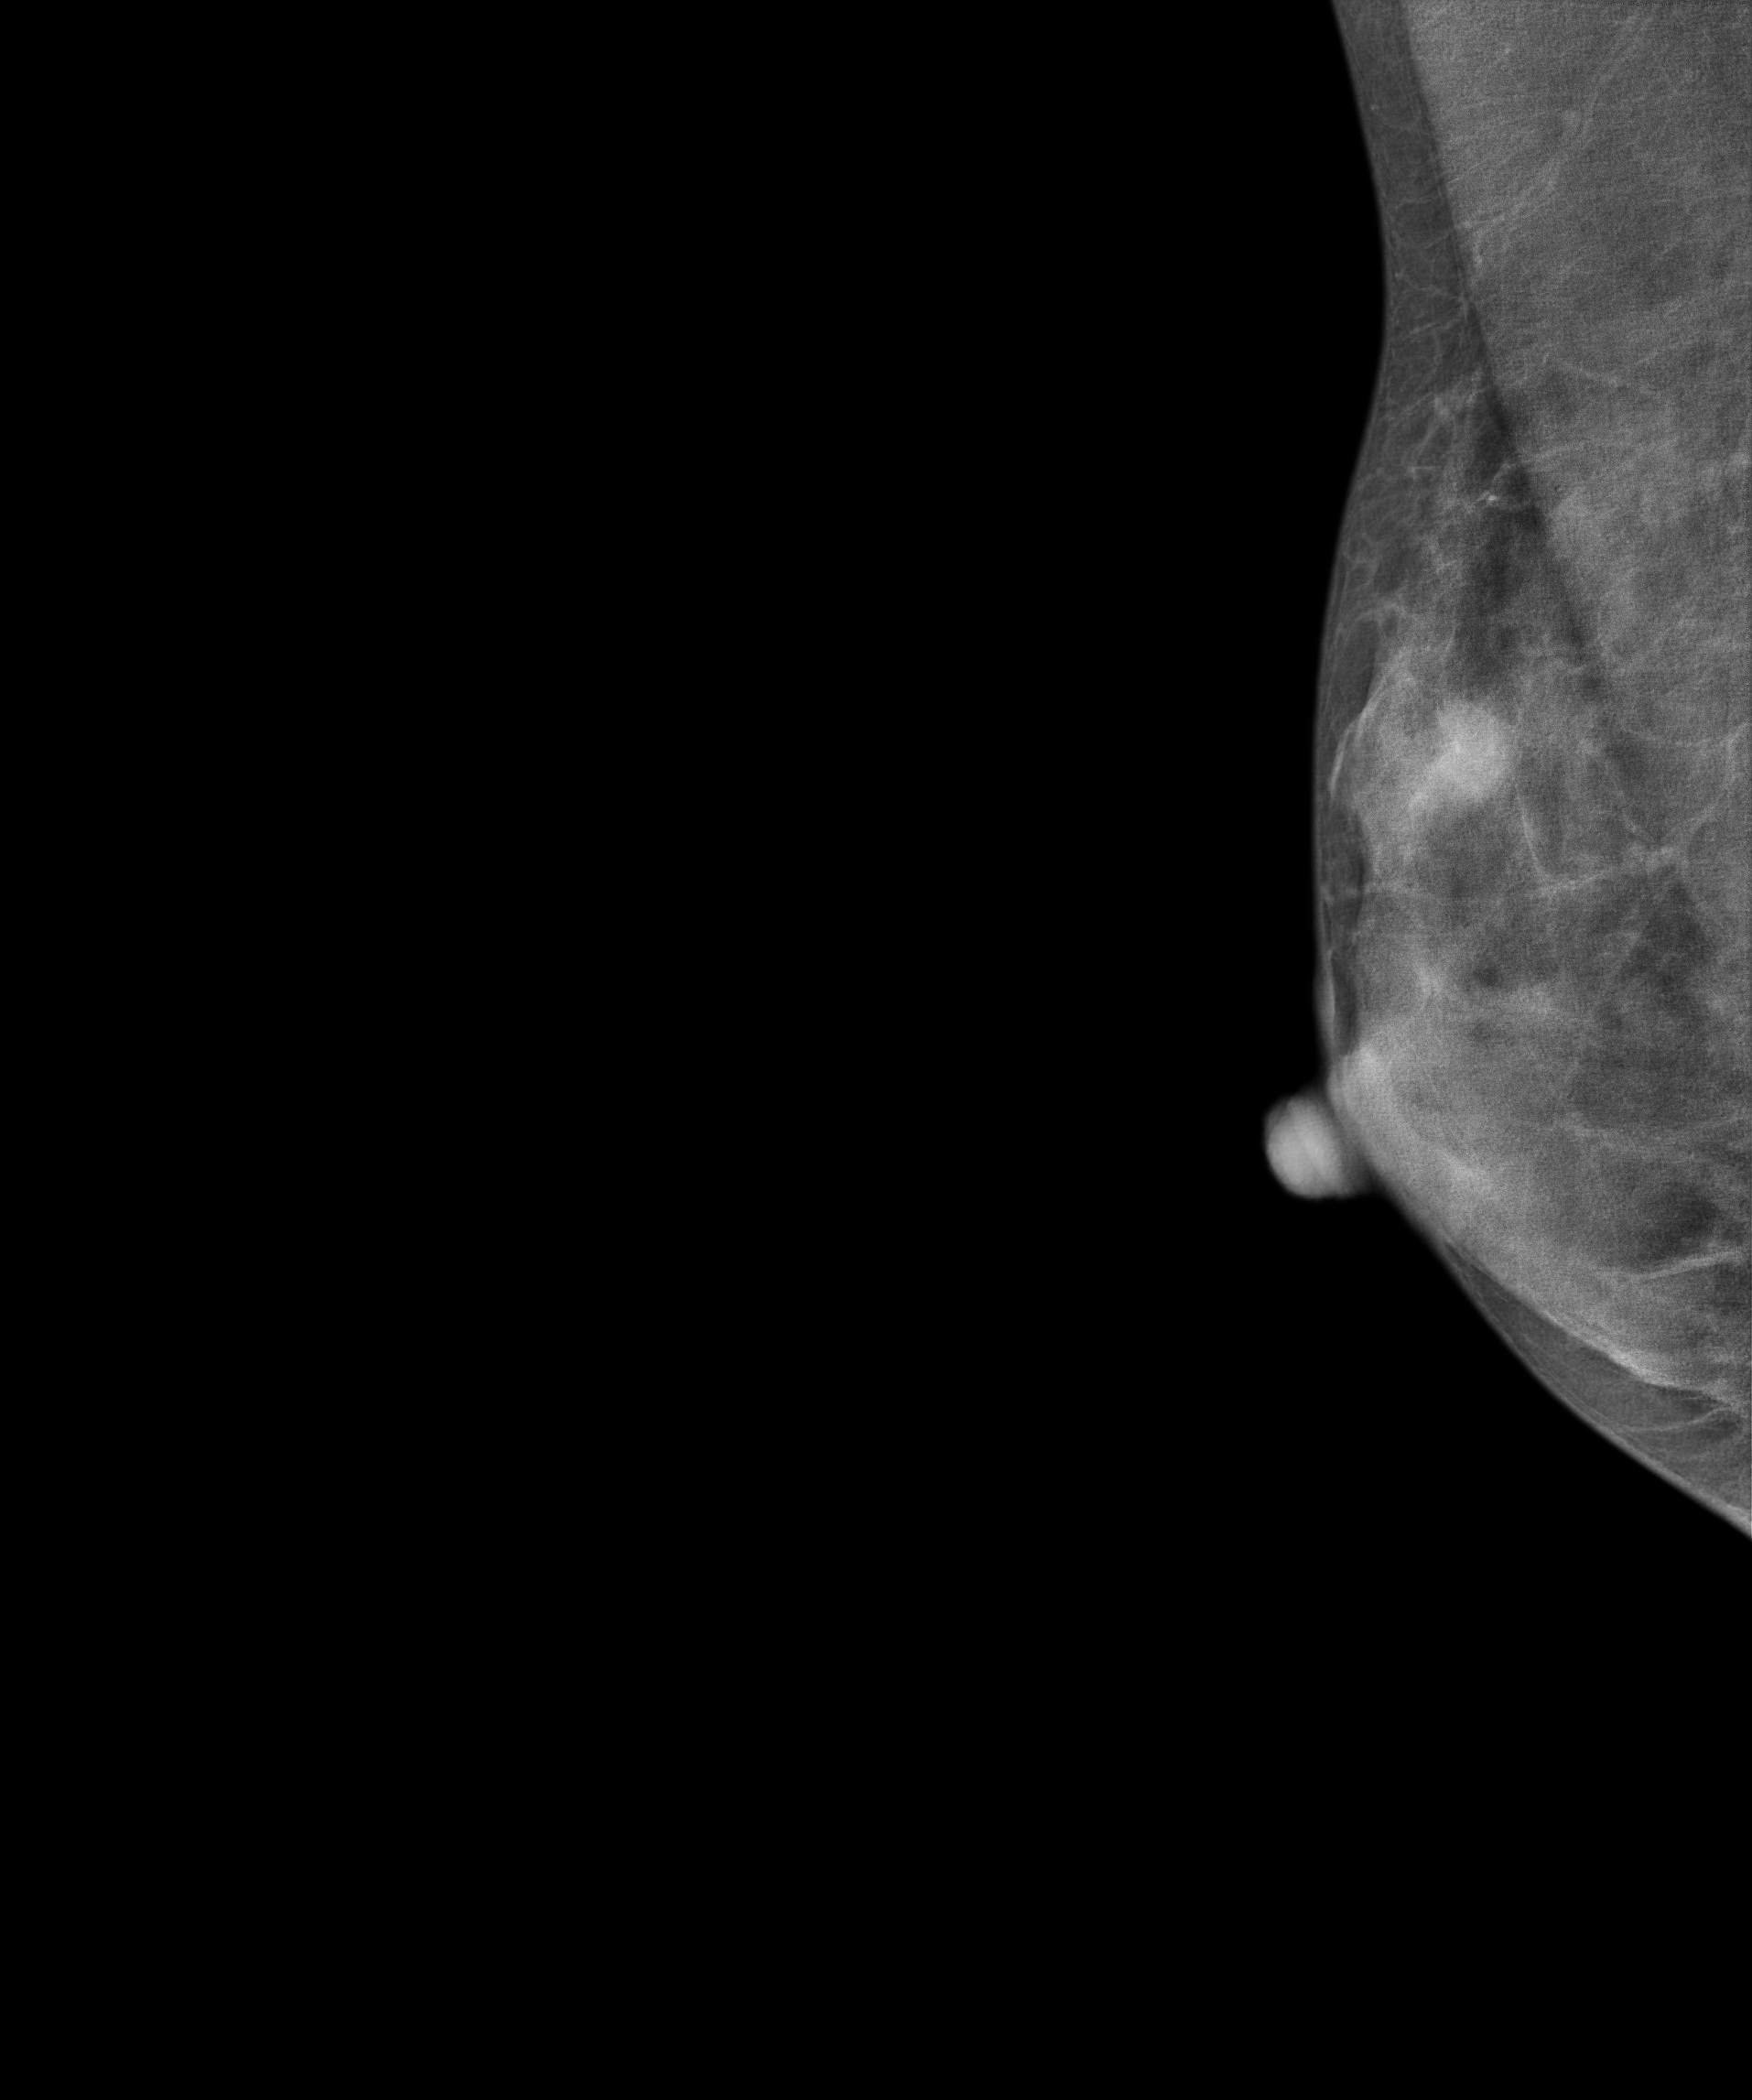
Digital mammography. Right breast, medio-lateral oblique projection. 26-year-old patient.
This breast has a mass, pathology-confirmed malignant.